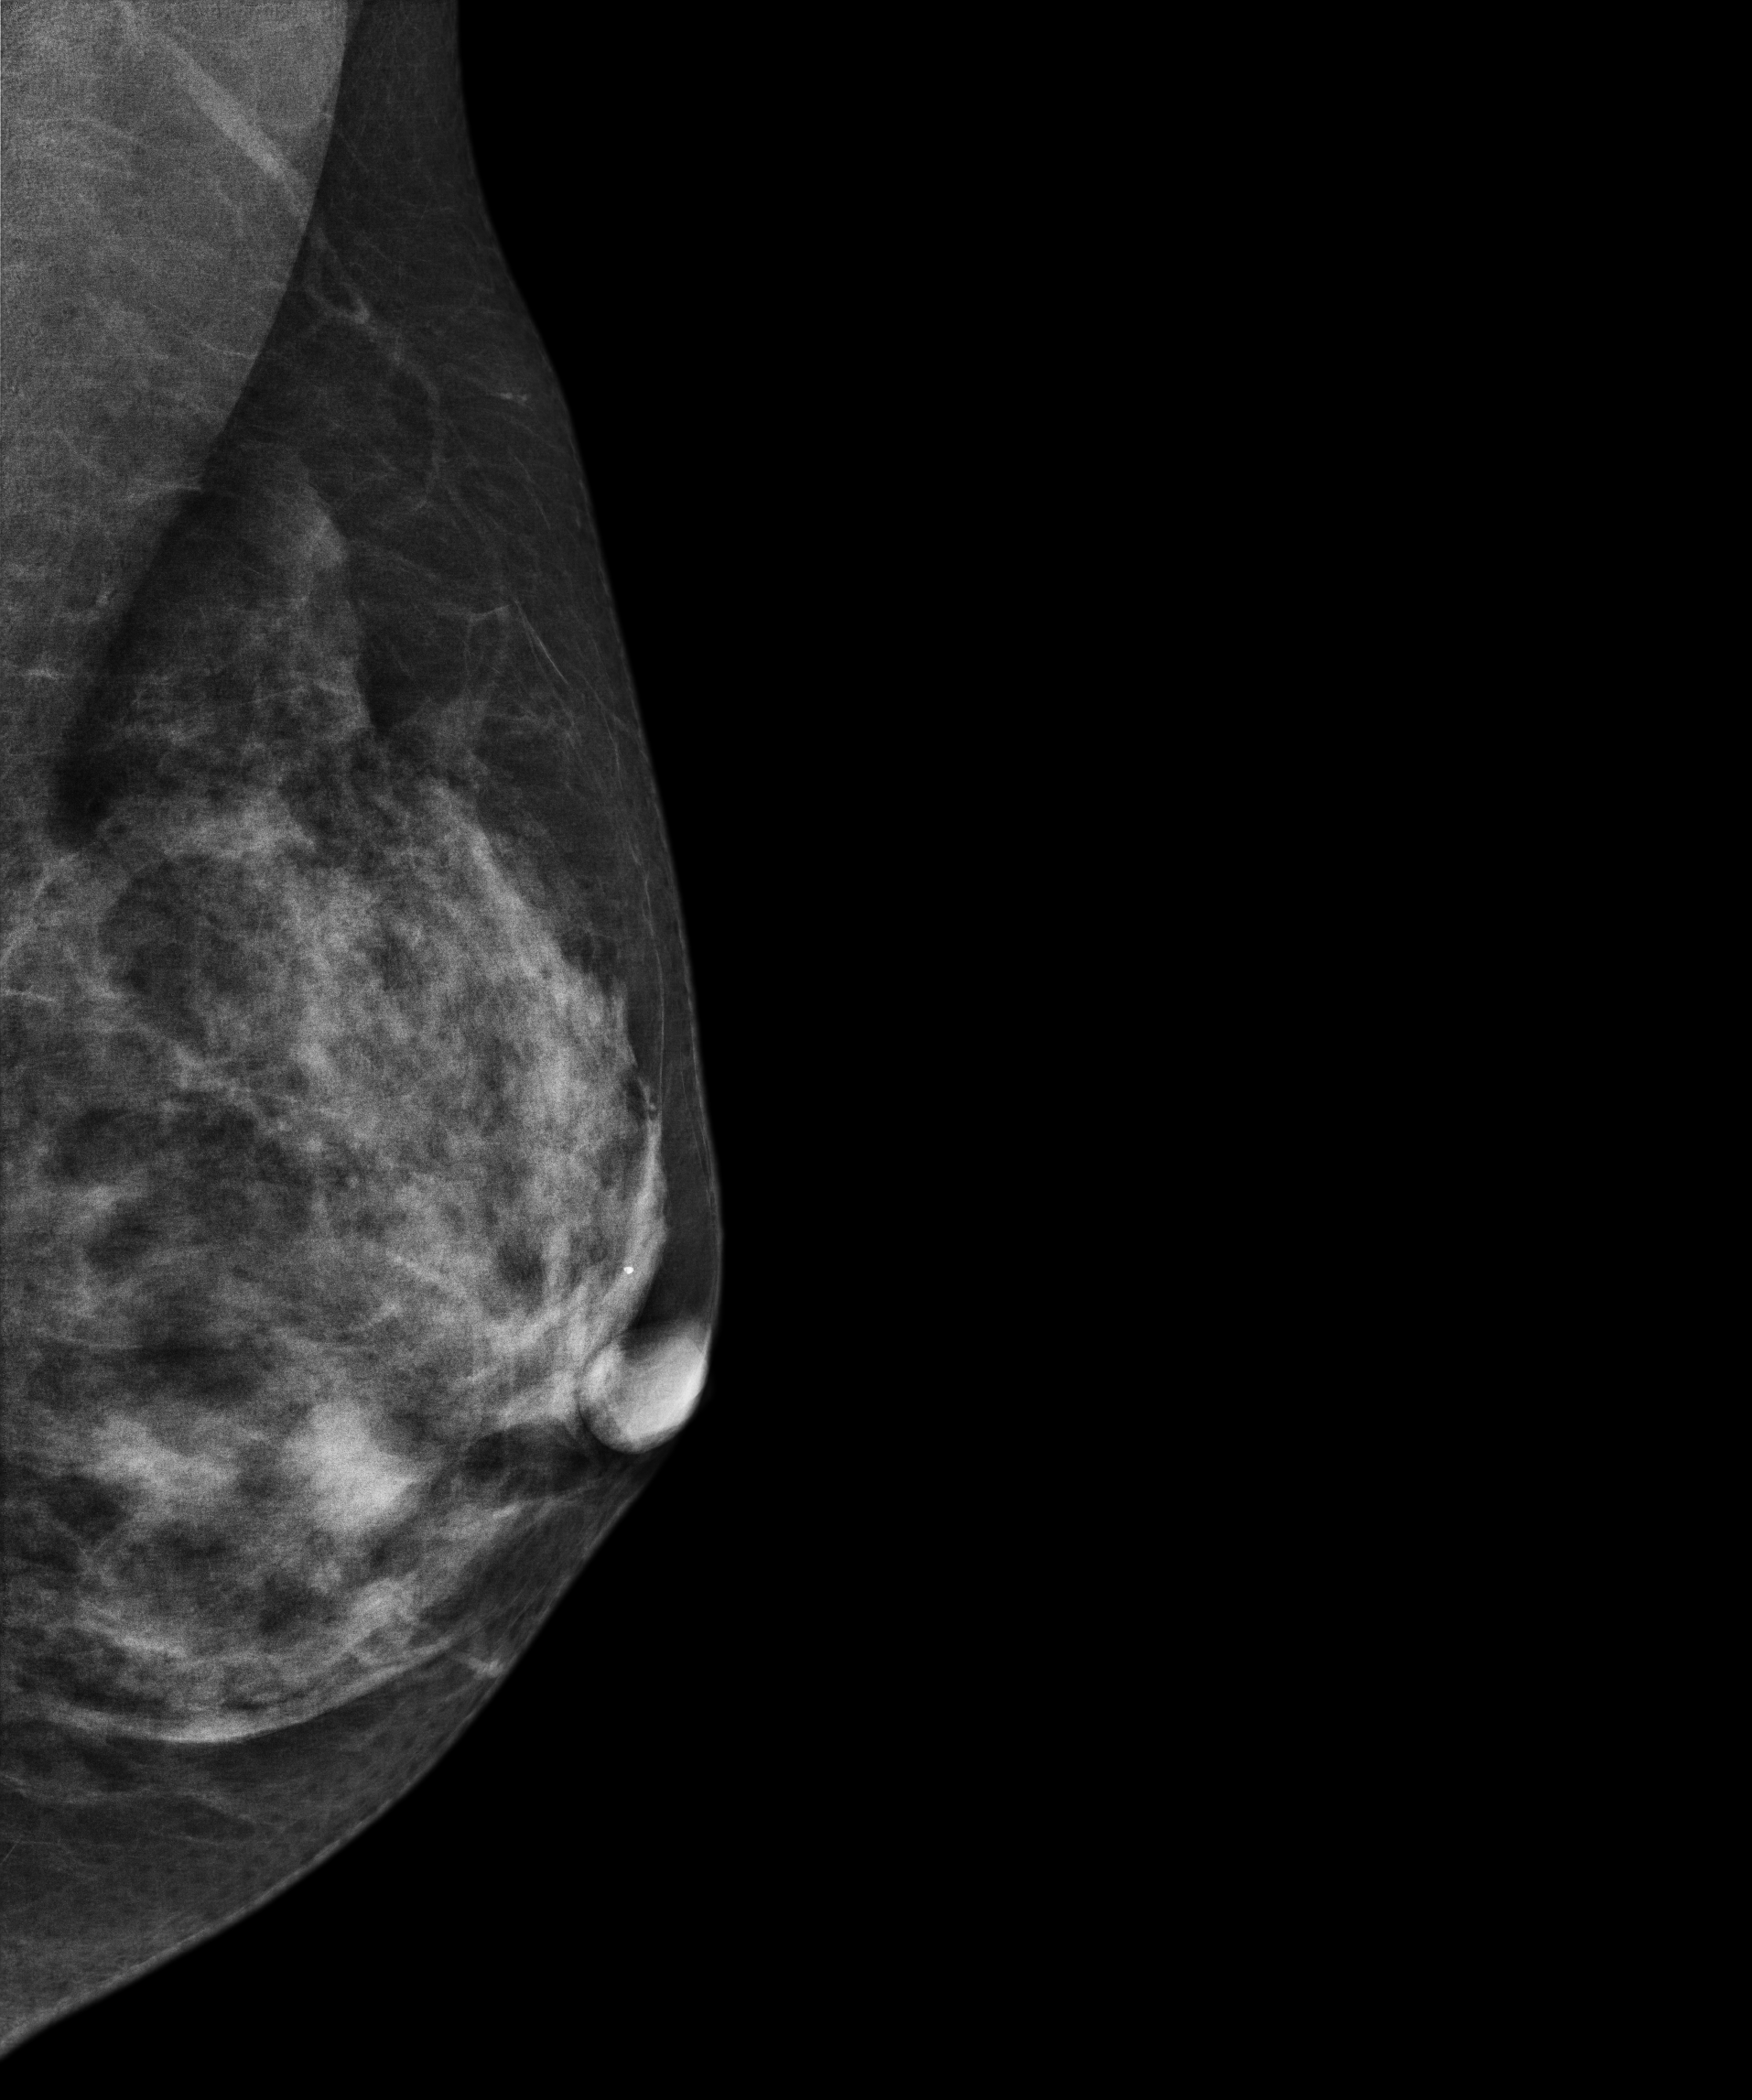
Left-breast mammogram, MLO. Patient age 38.
This breast has a mass, pathology-confirmed malignant. Molecular subtype: luminal B.